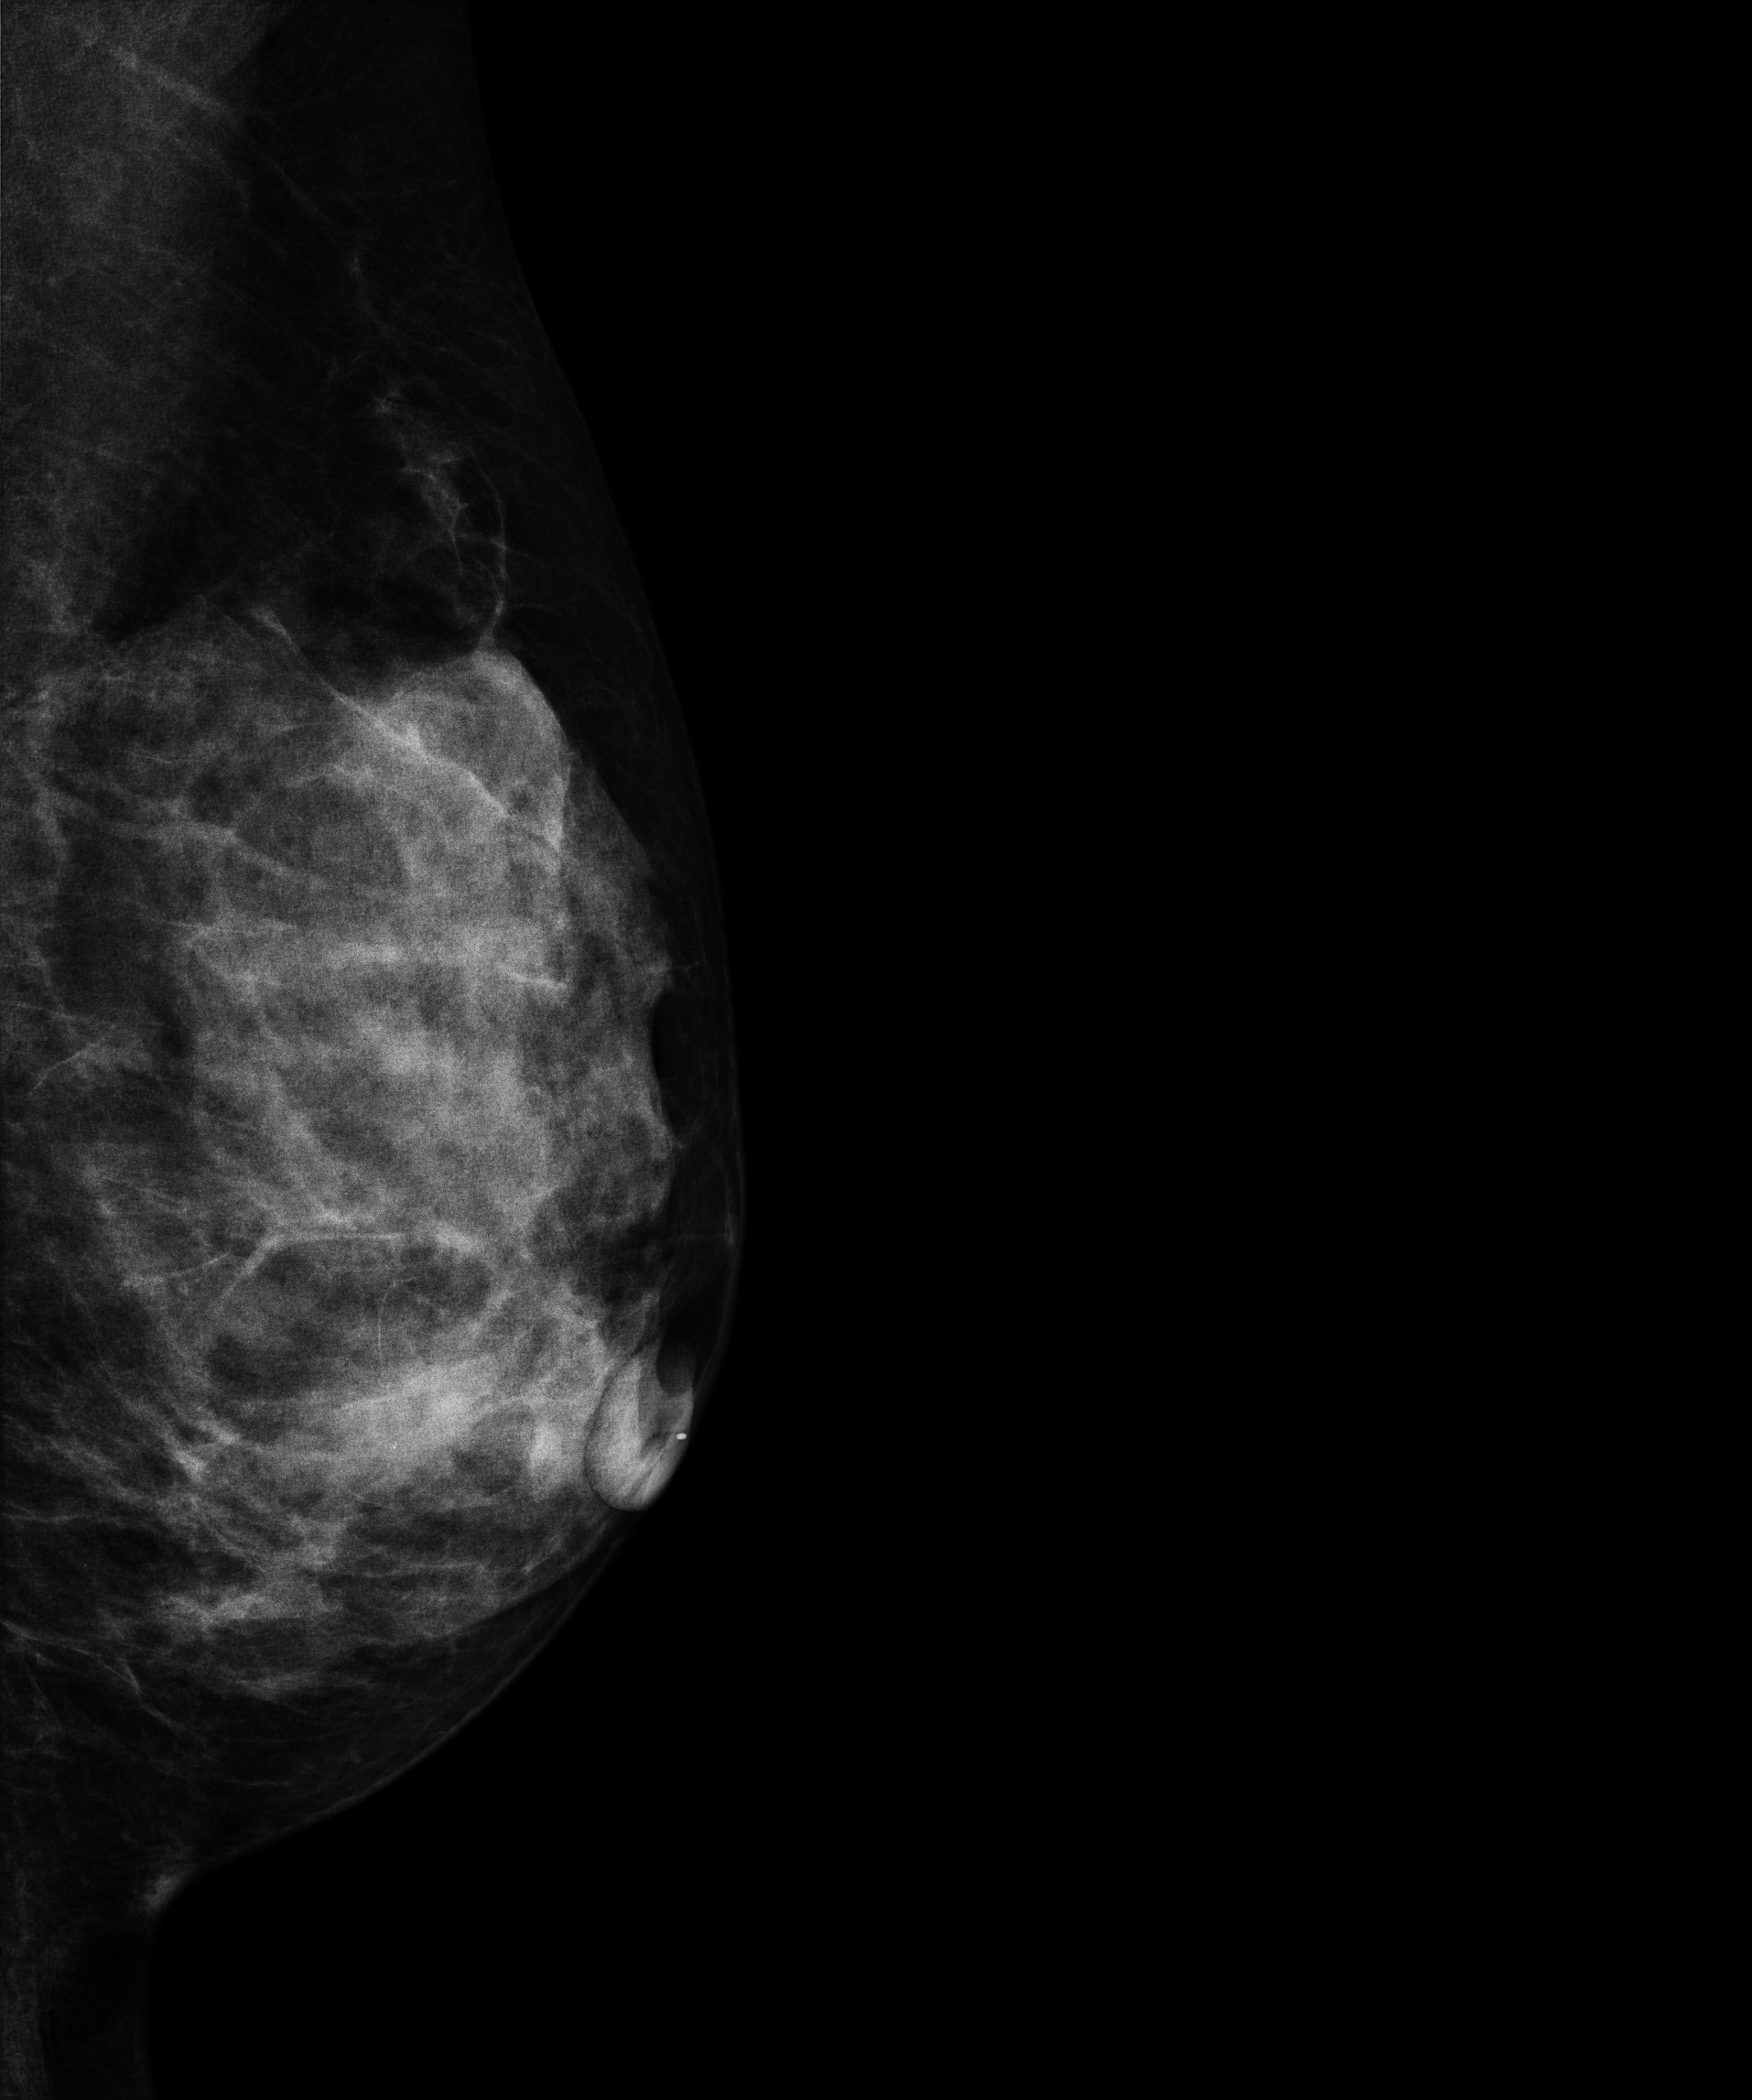
Digital mammography. Left breast, medio-lateral oblique projection. 43-year-old patient.
This breast has a mass, biopsy-confirmed malignant. Molecular subtype: luminal A.